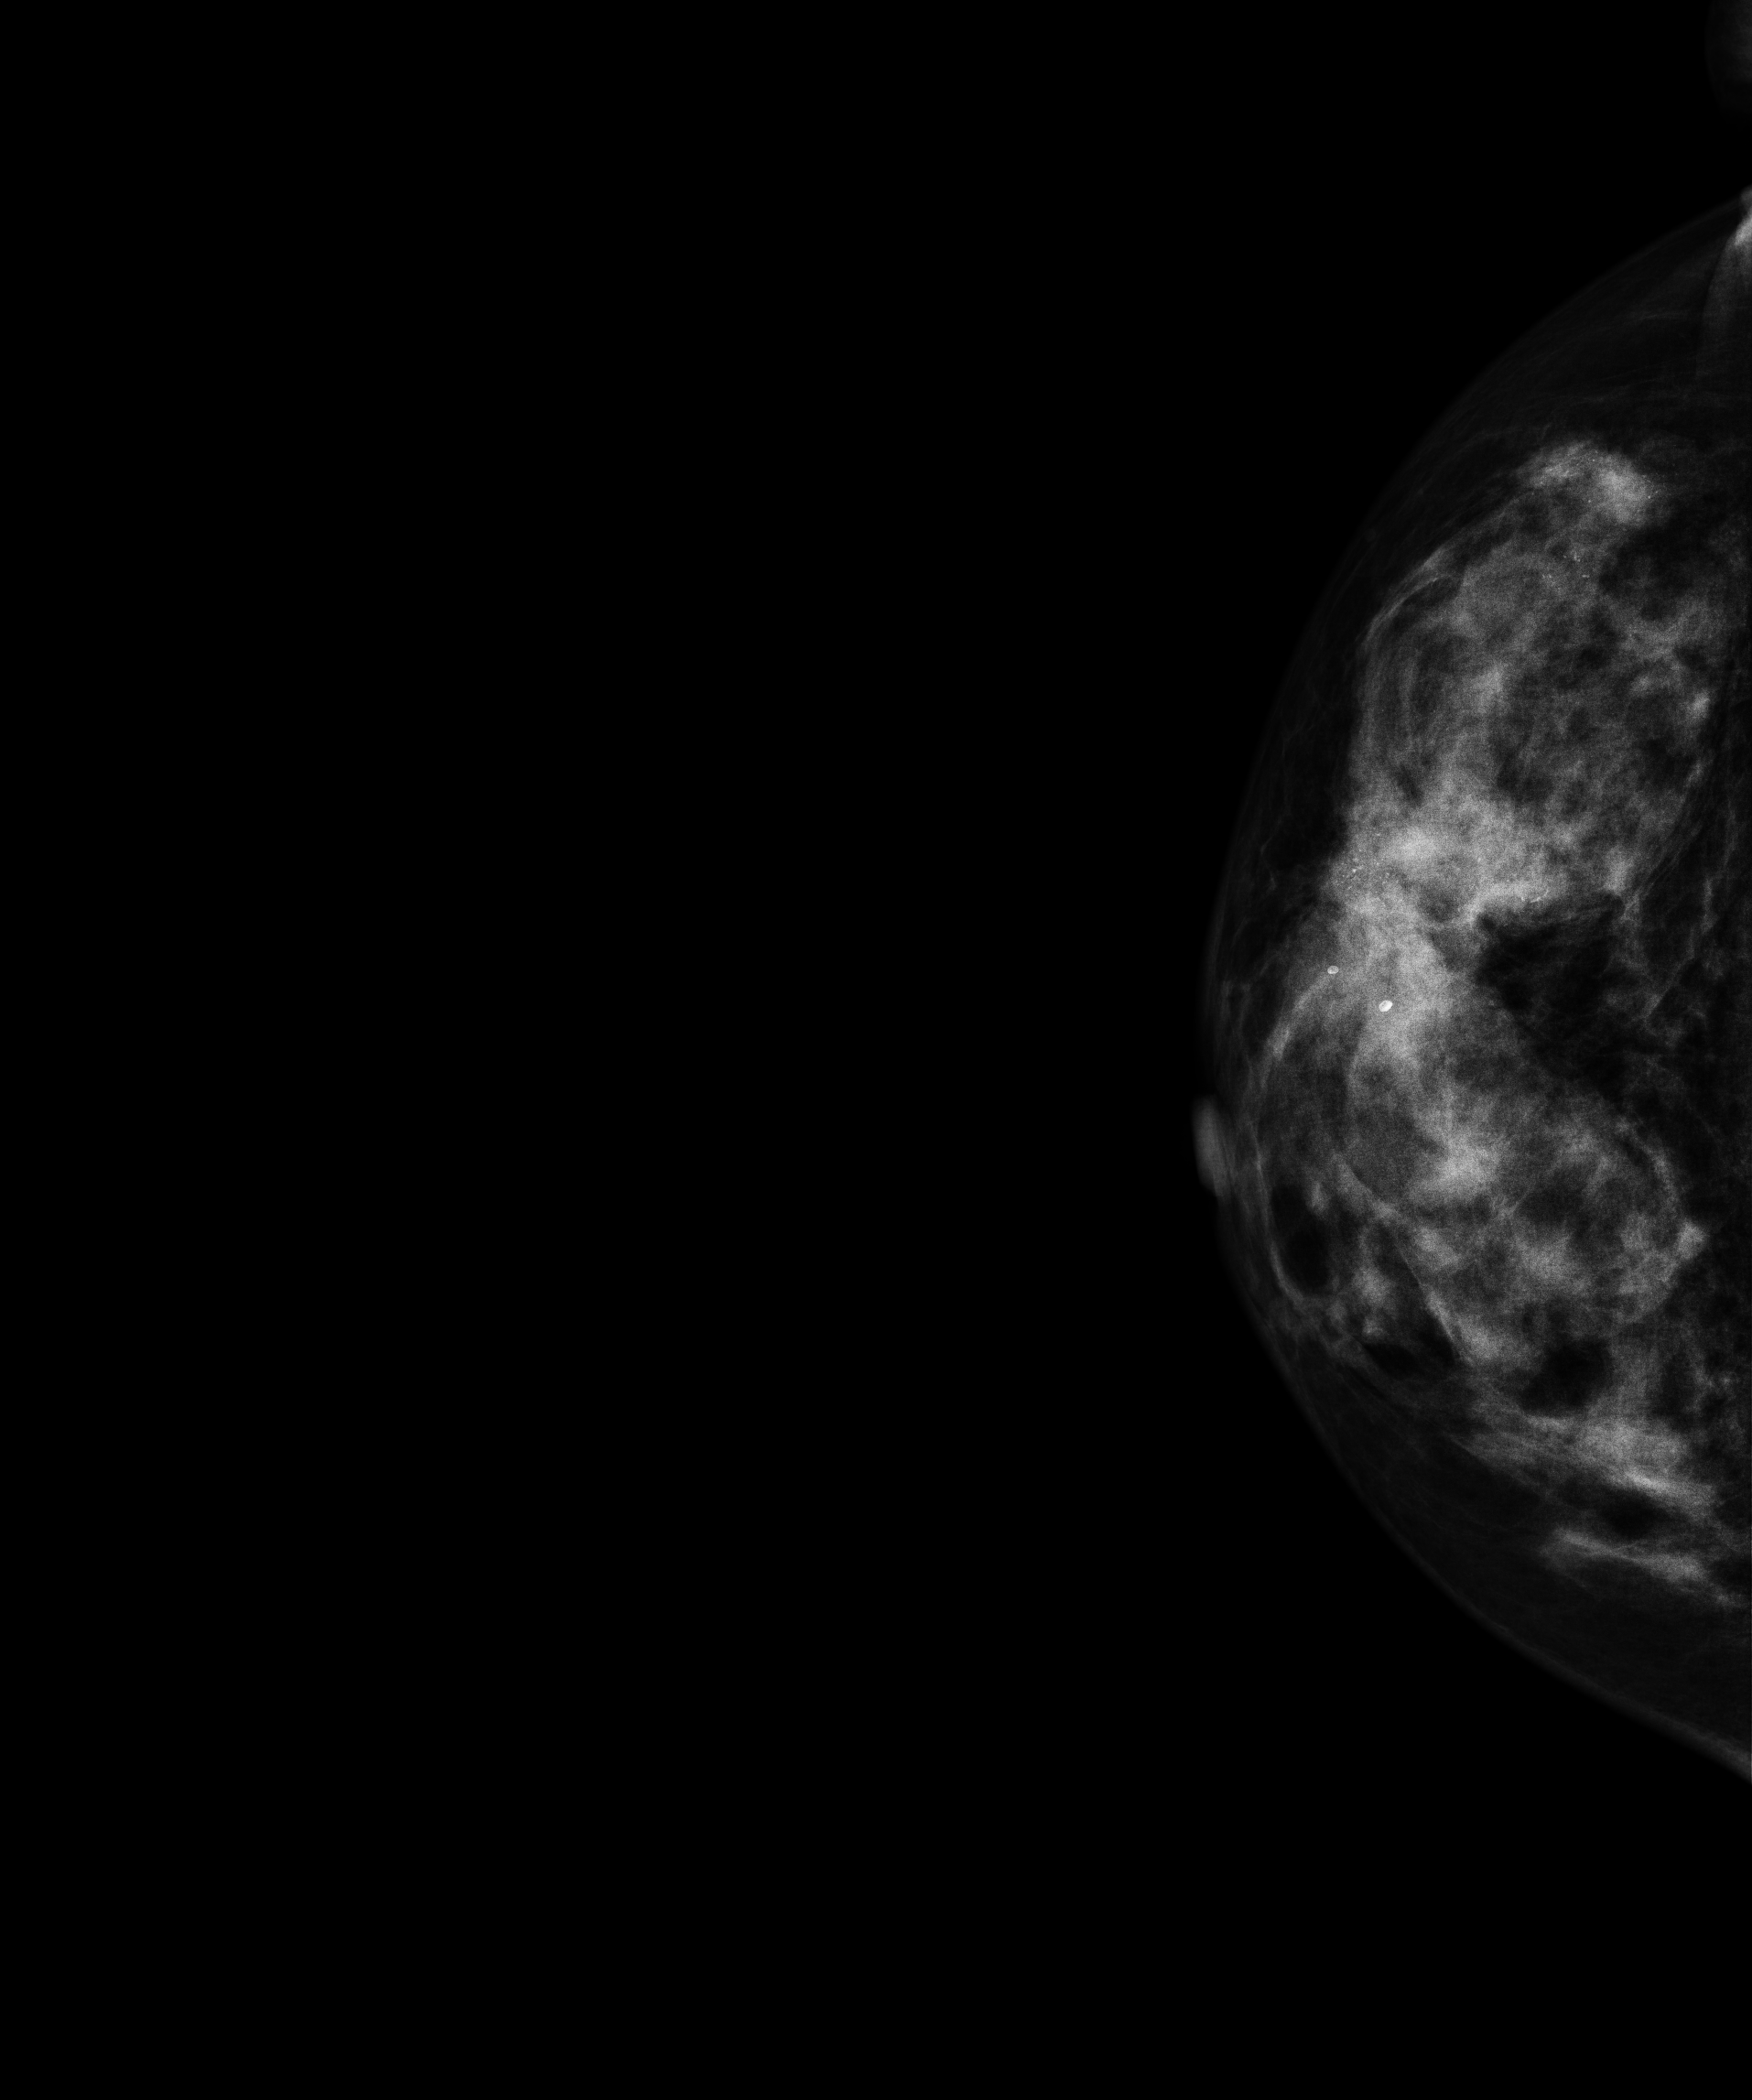
Right-breast mammogram, CC. 47 y/o patient.
This breast has a mass and calcifications, pathology-confirmed malignant. Molecular subtype: luminal B.